Mammogram — left cranio-caudal. 62-year-old patient.
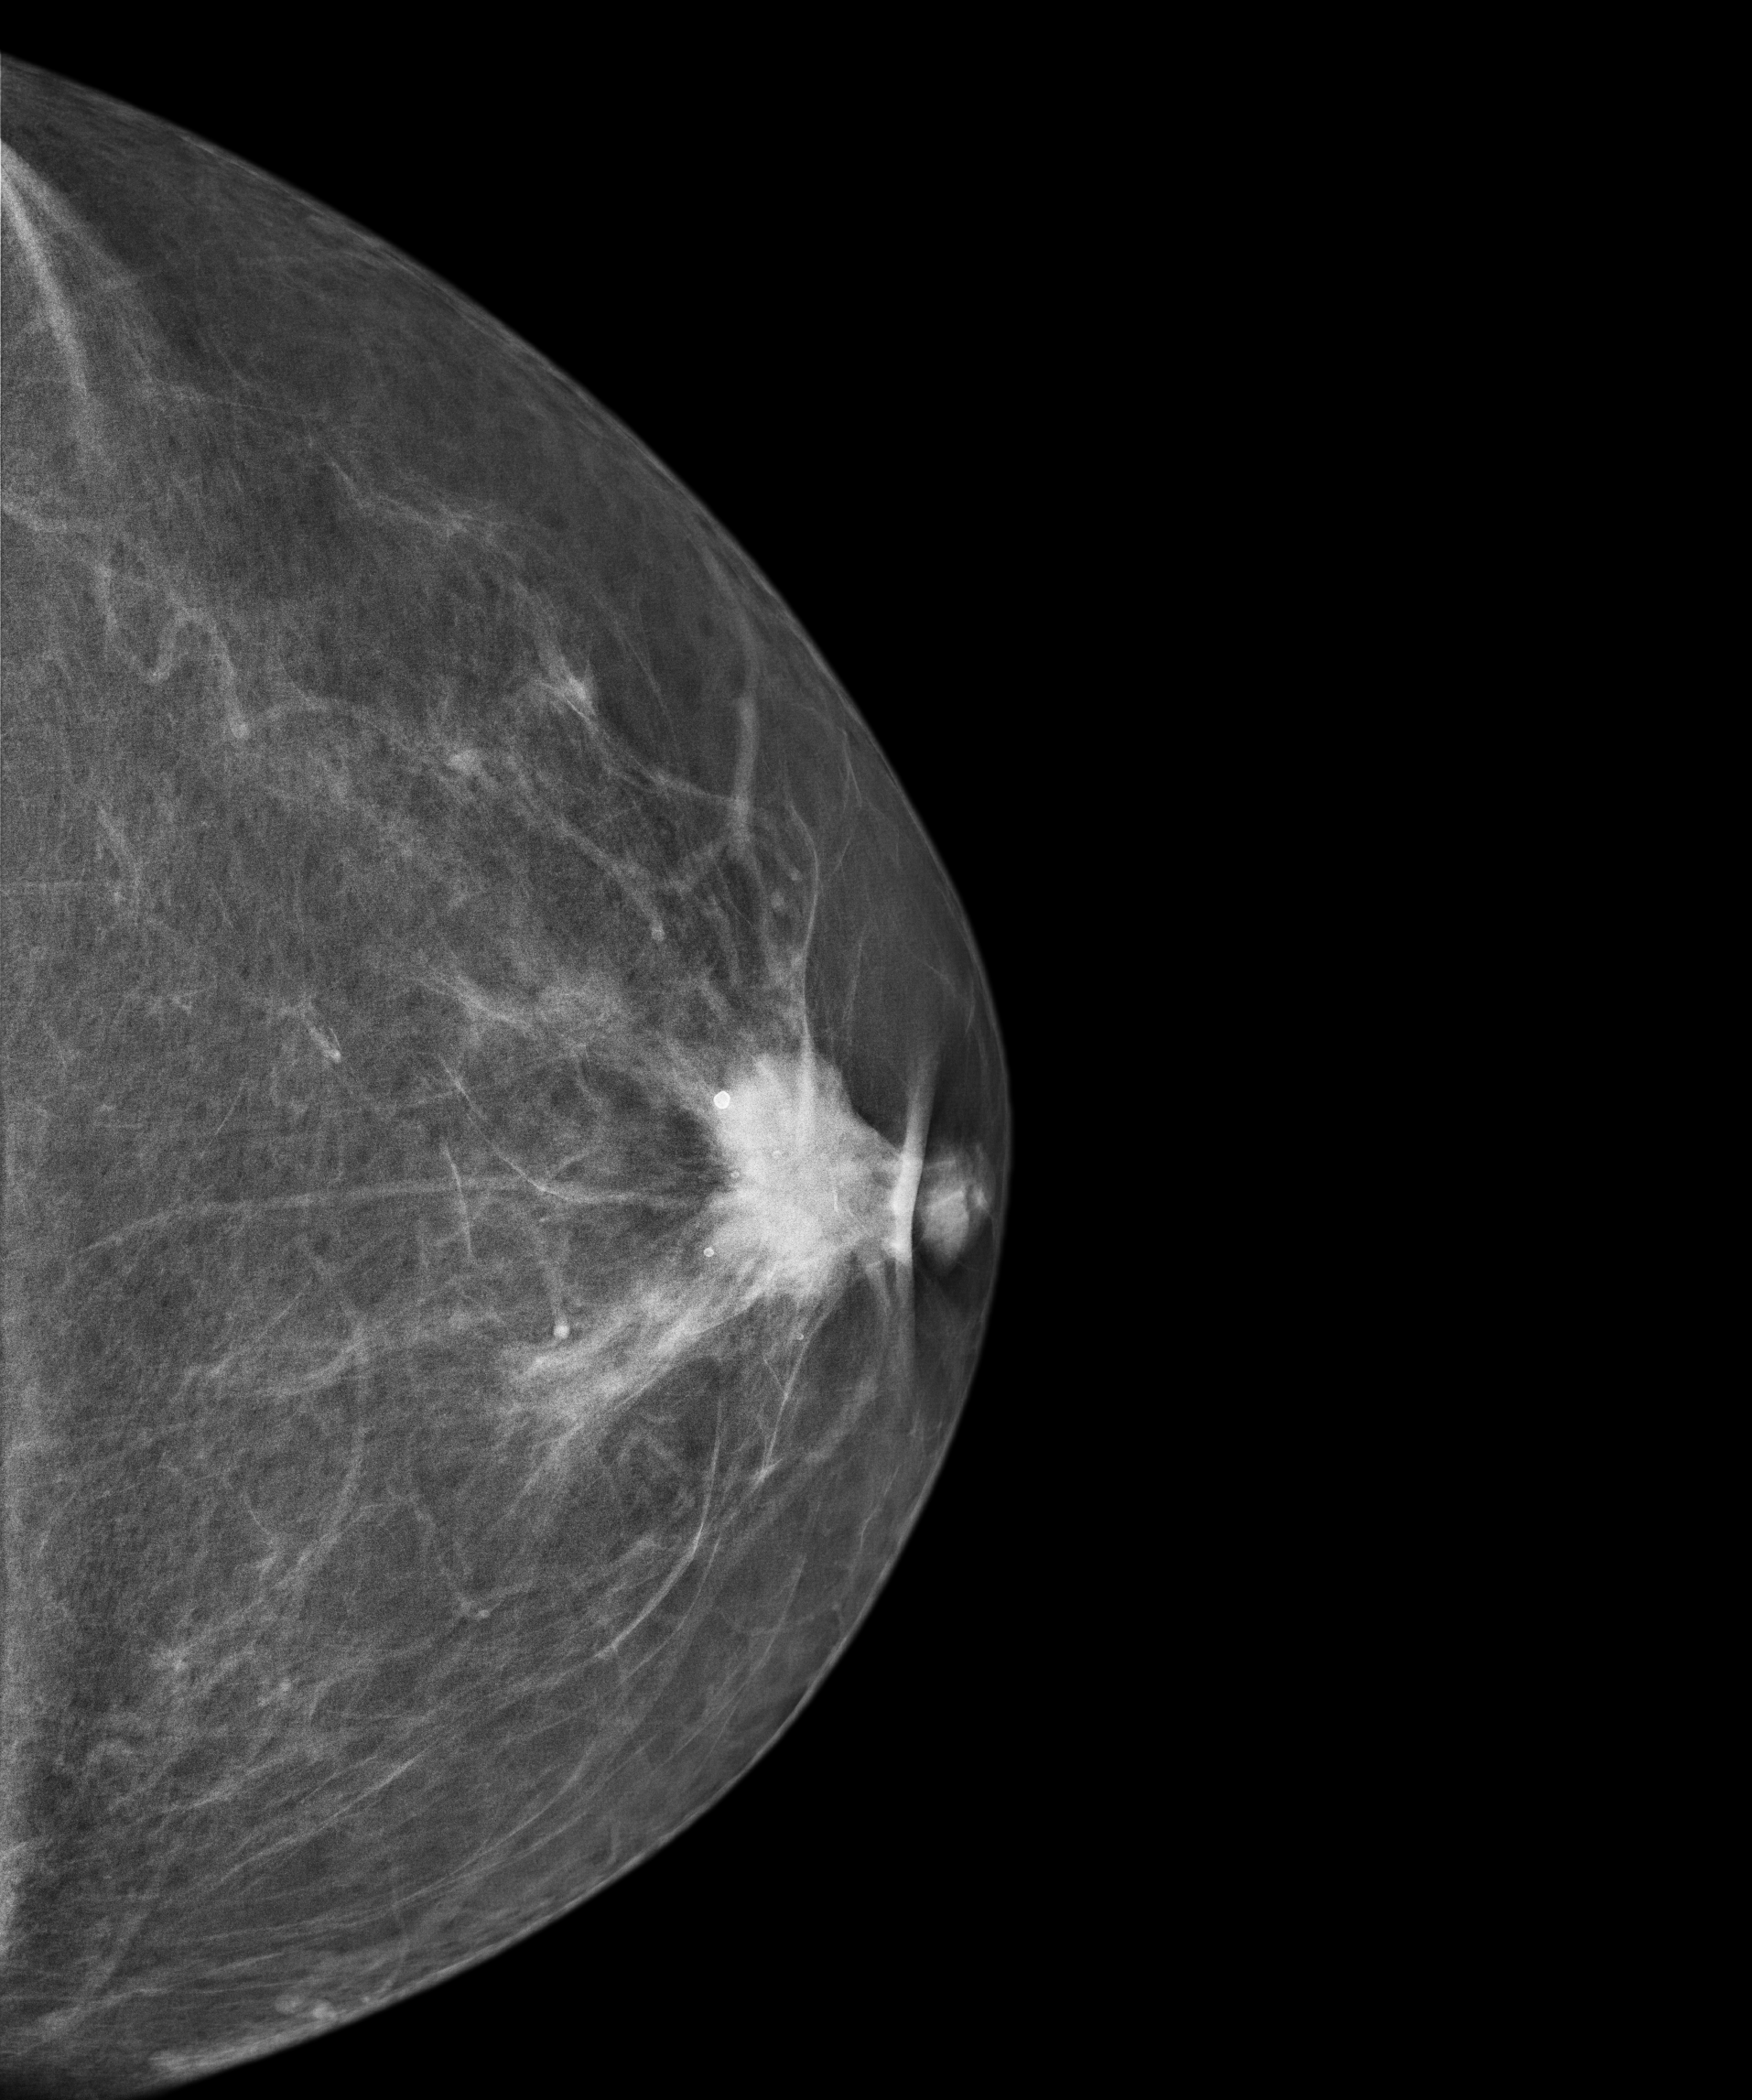
This breast has a mass and calcifications, biopsy-proven malignant. Molecular subtype: luminal A.